CC mammogram of the left breast. 31 y/o patient.
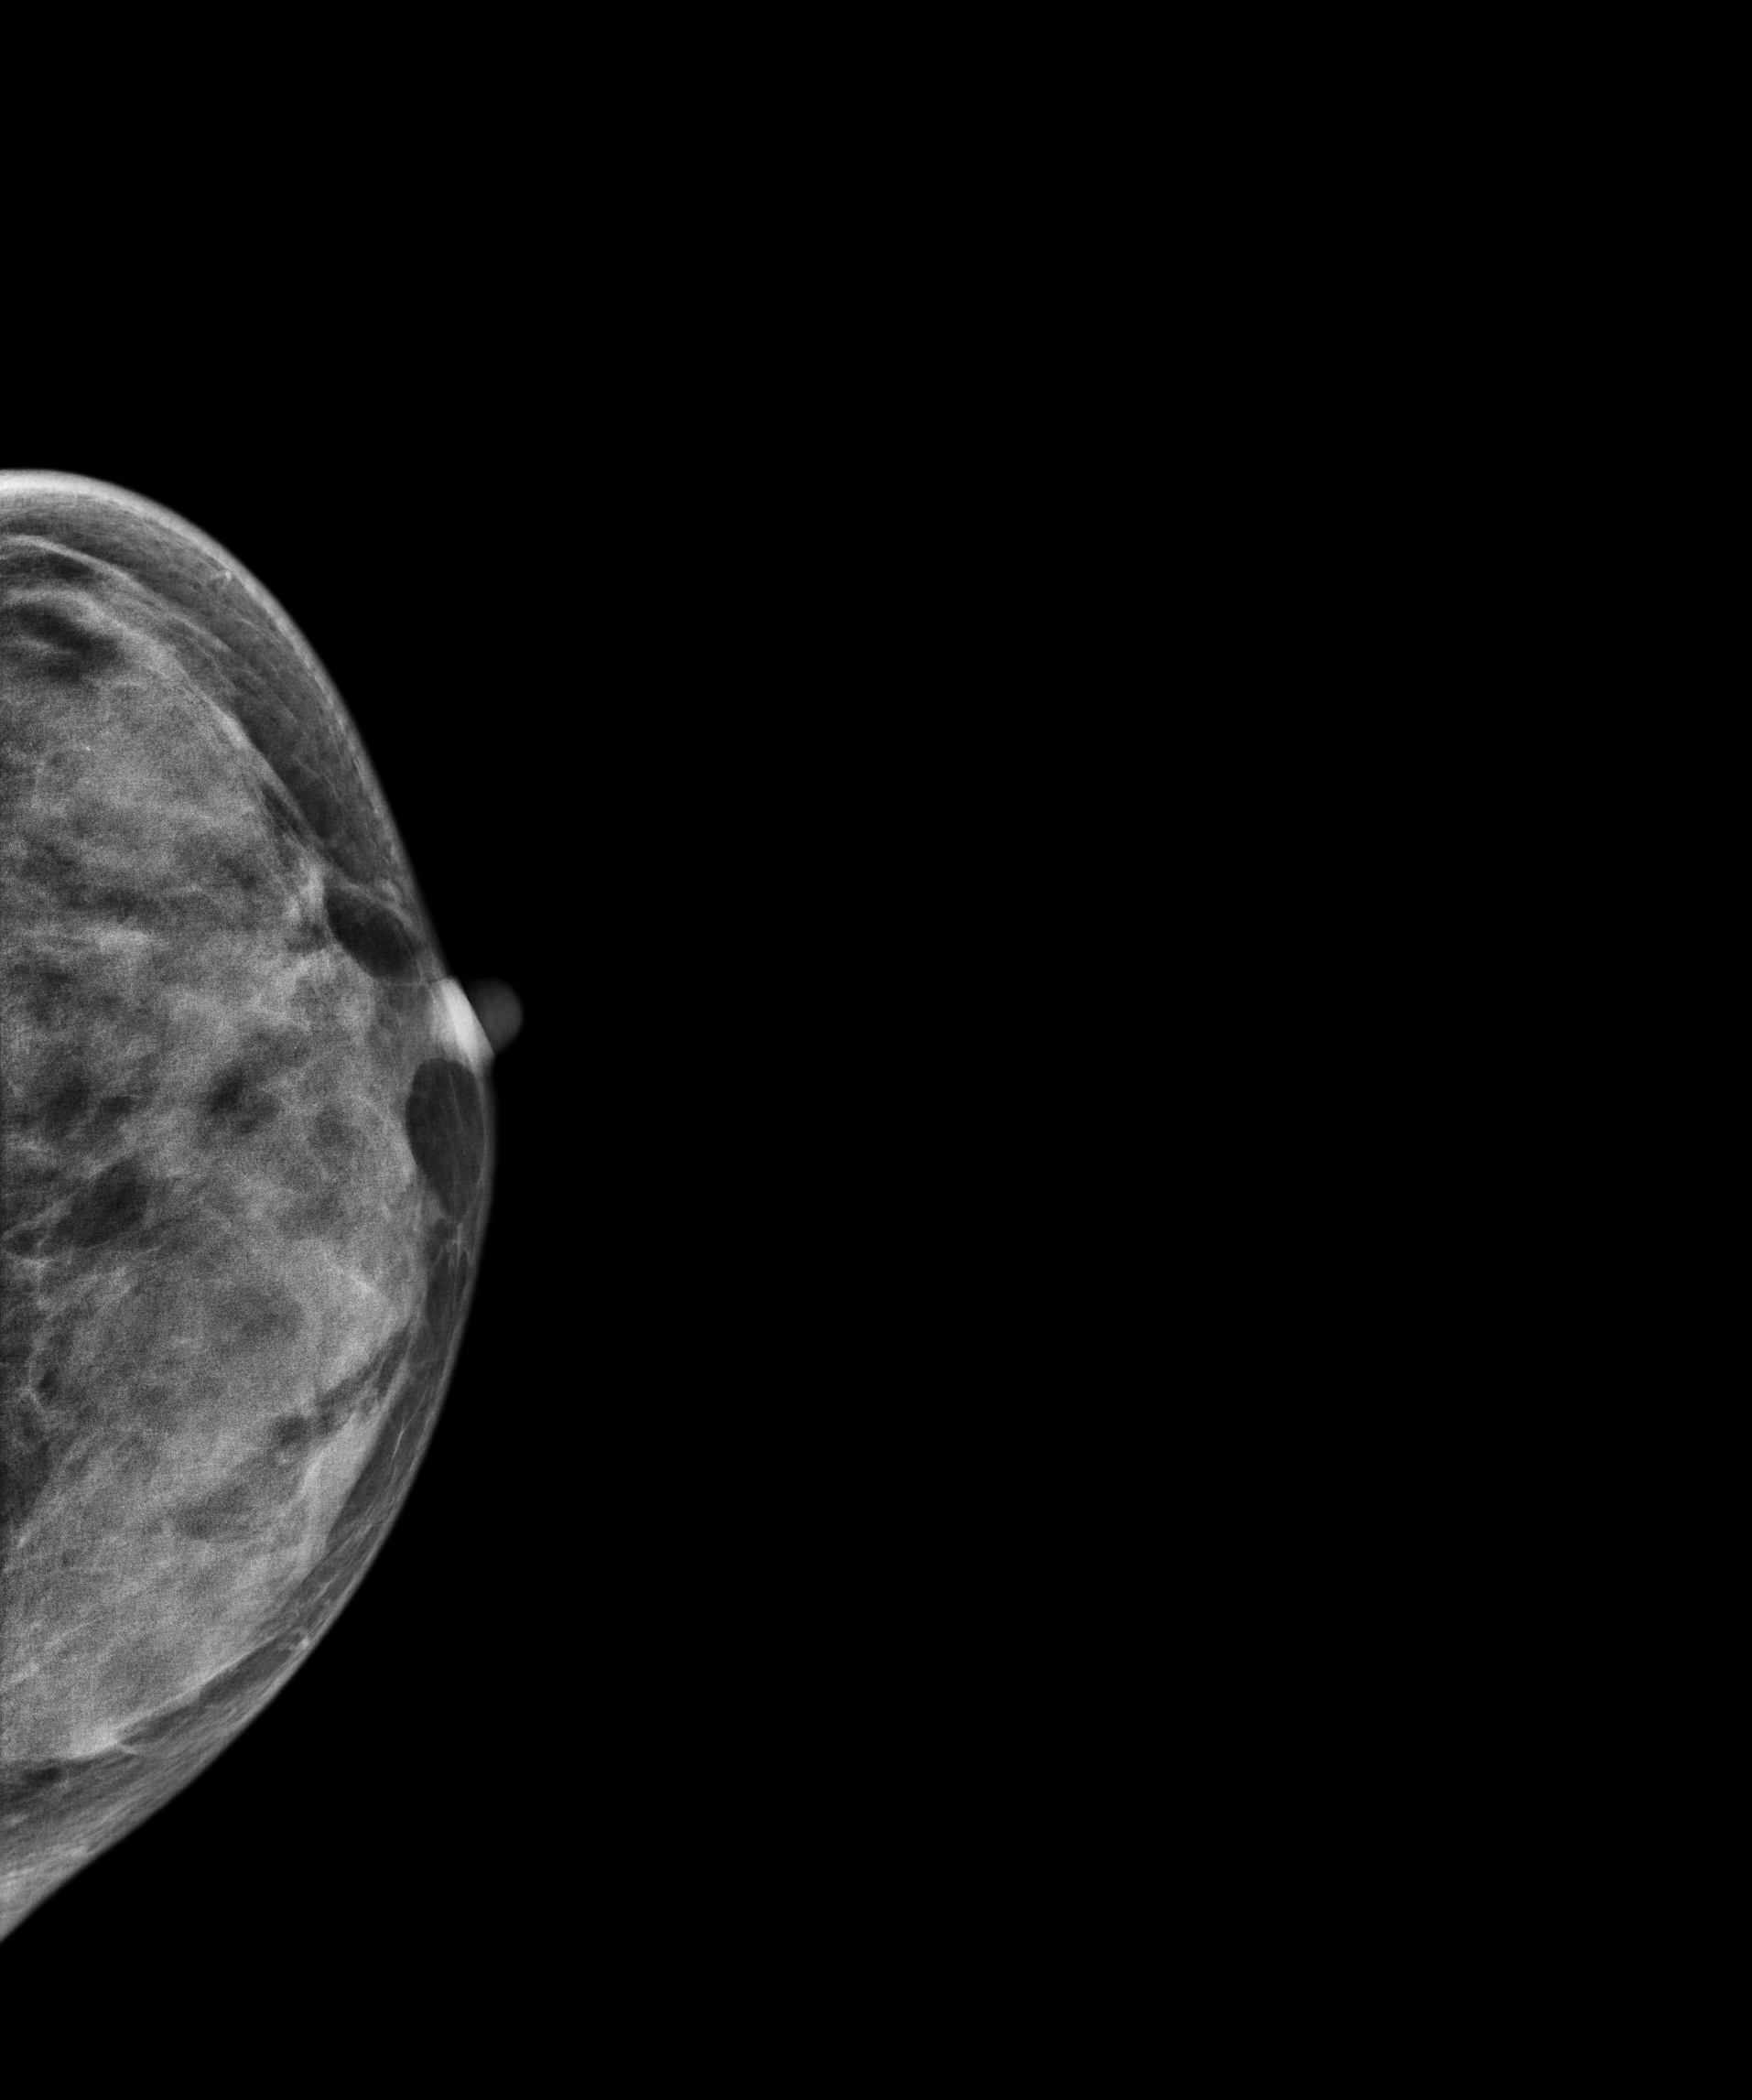
This breast has a mass and calcifications, pathology-confirmed malignant.